CC mammogram of the left breast. Patient age 50.
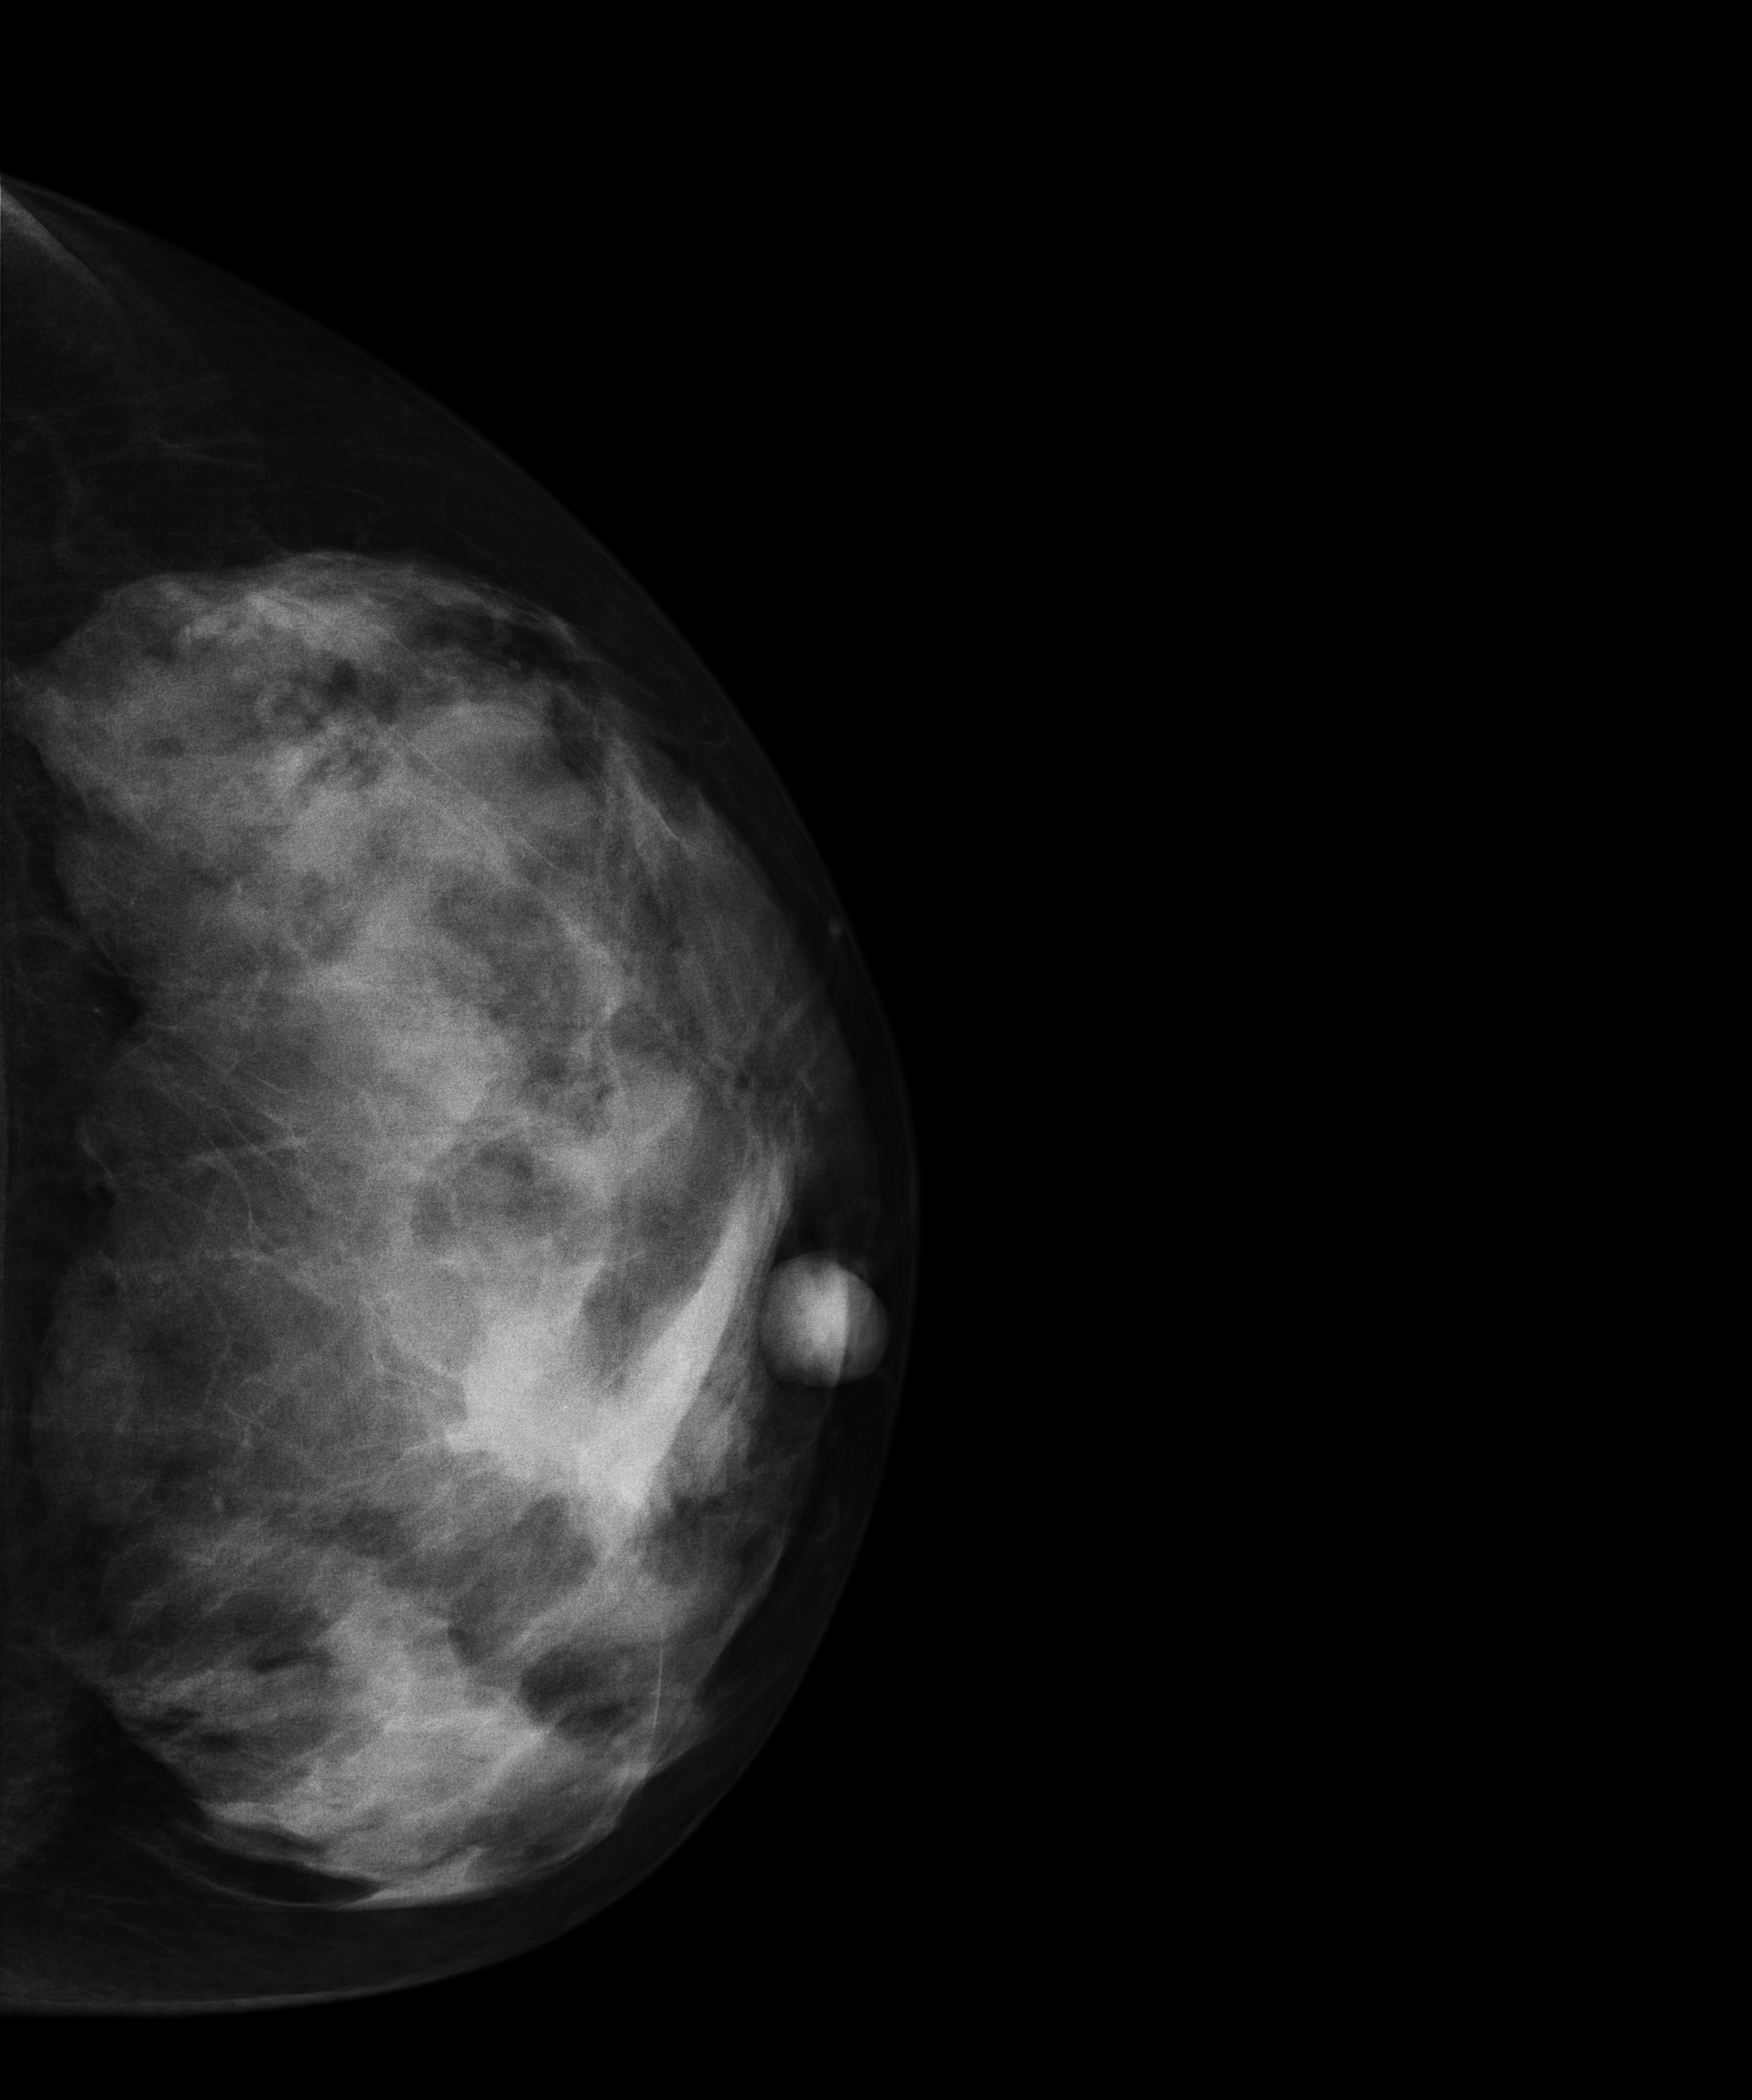
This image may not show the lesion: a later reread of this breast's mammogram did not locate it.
This breast has a mass, biopsy-proven malignant. Molecular subtype: luminal B.